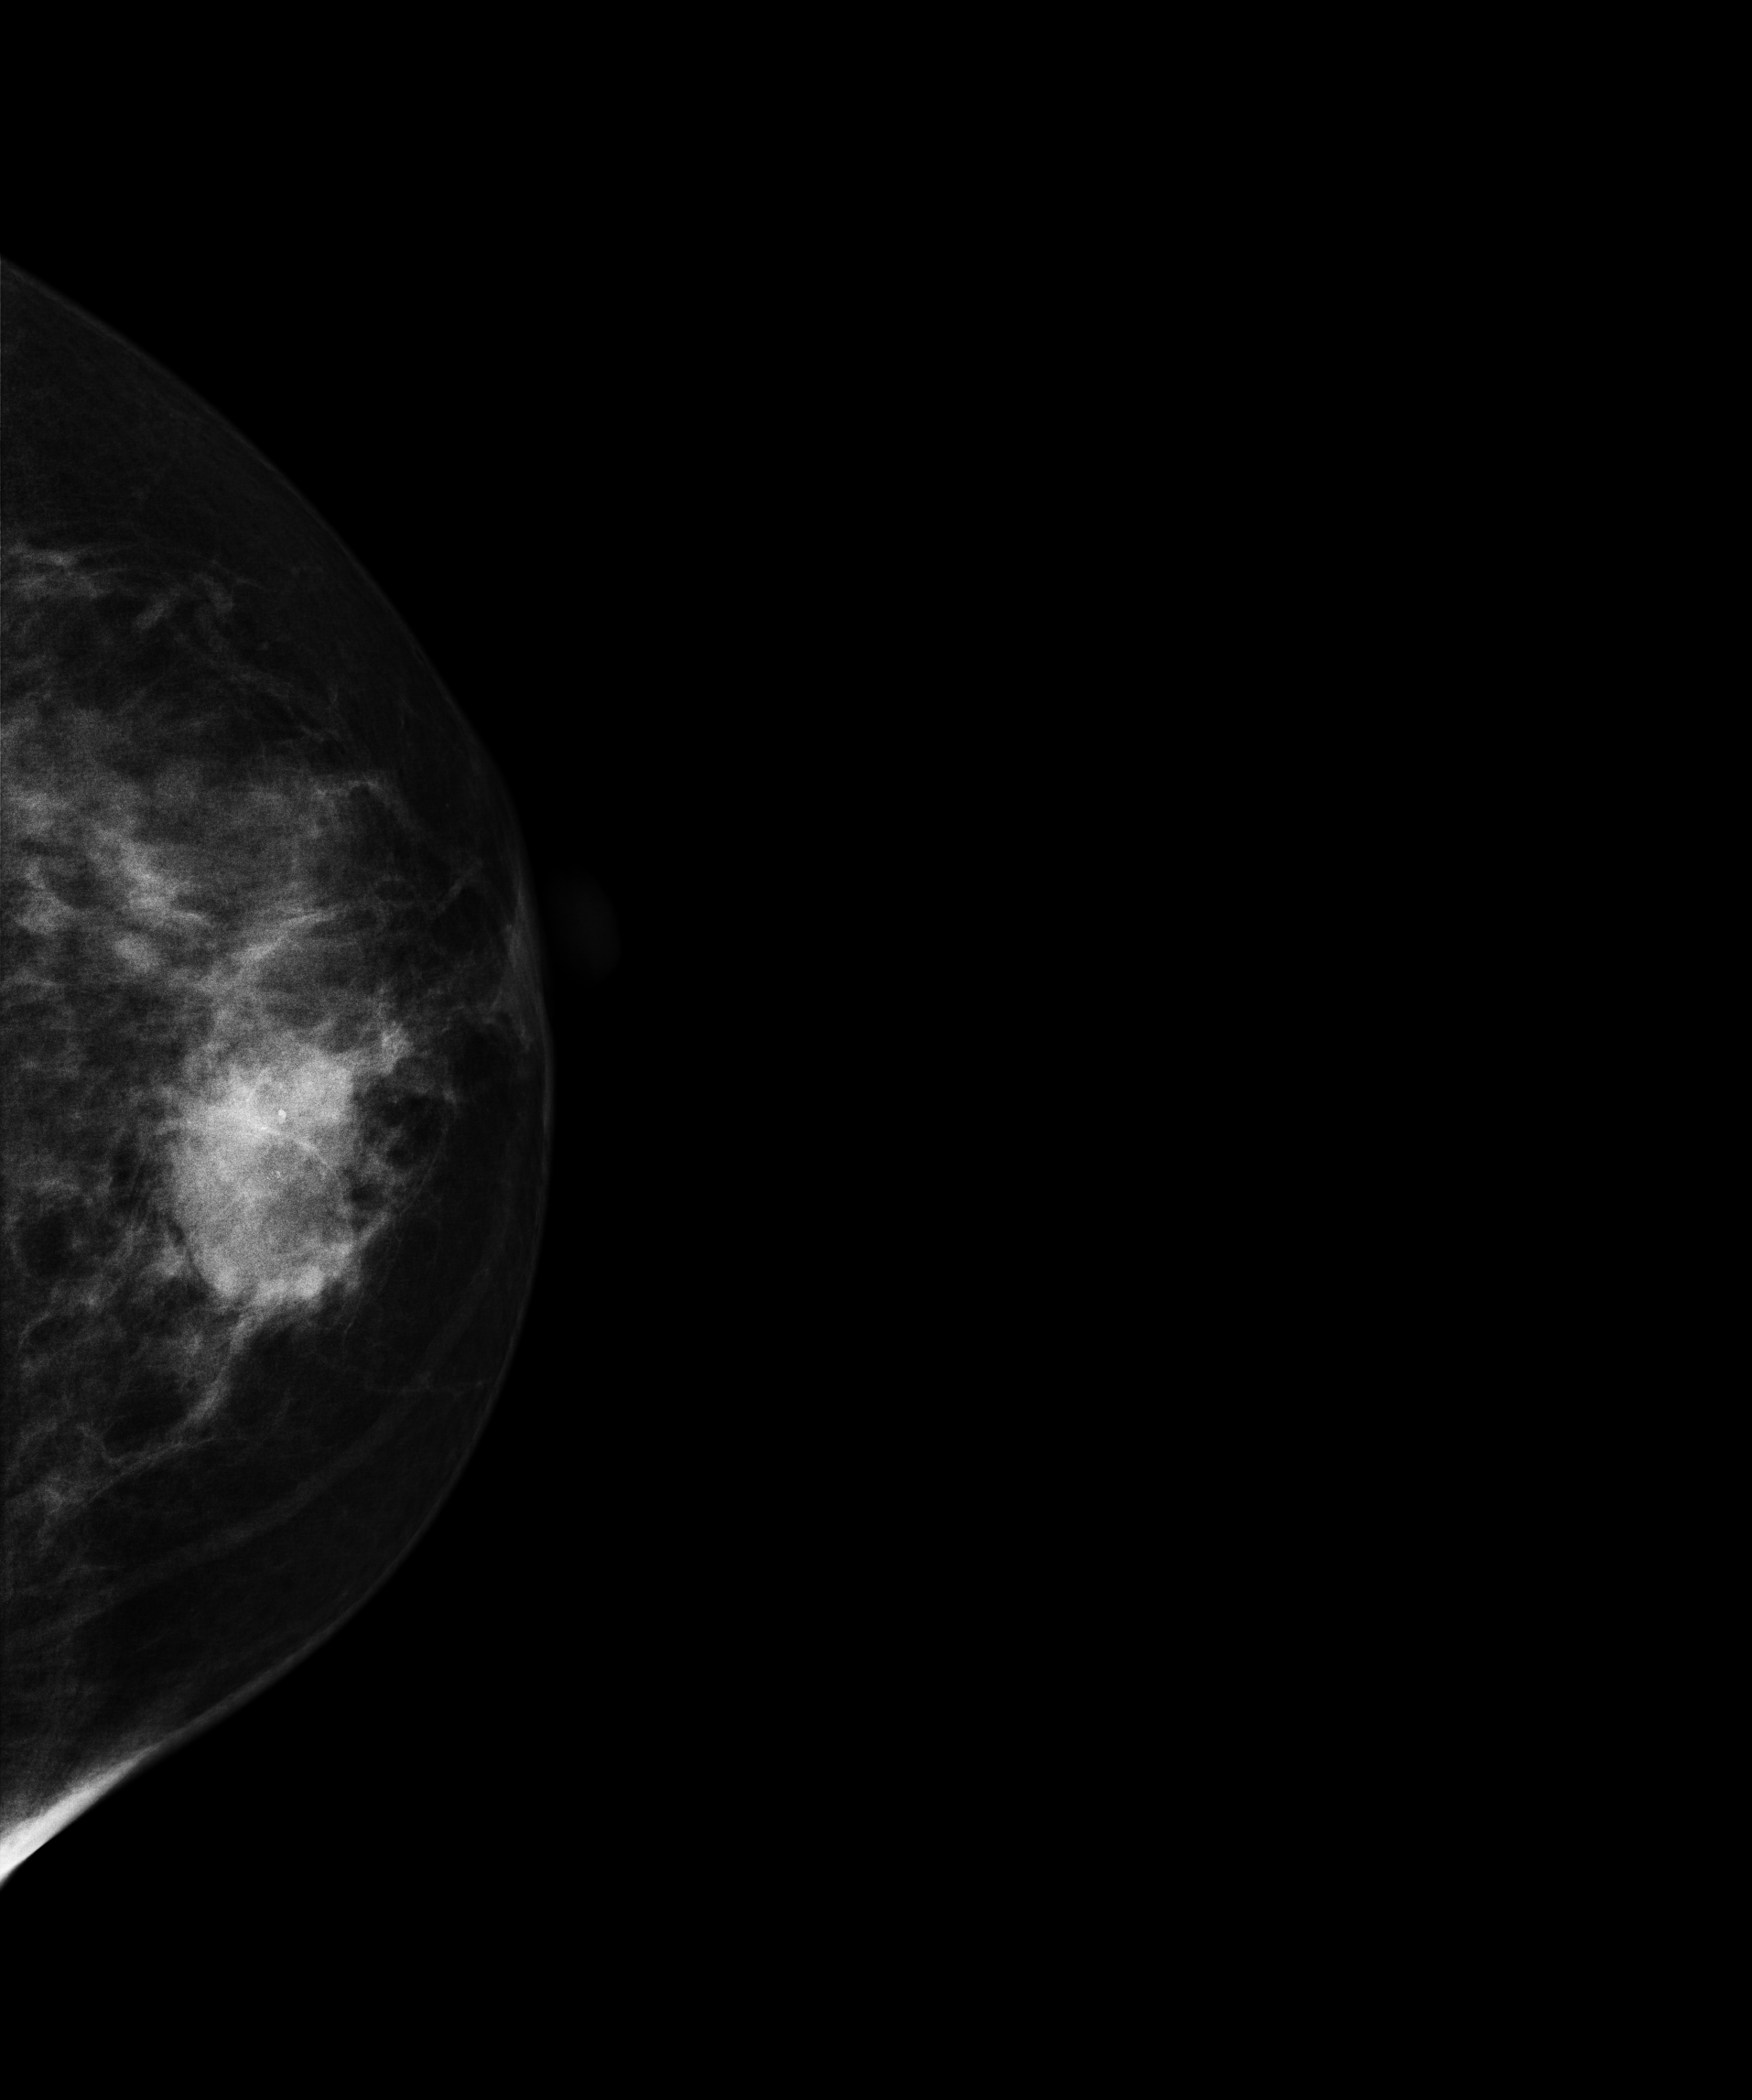
Digital mammography. Left breast, cranio-caudal projection. Patient age 52.
This breast has a mass and calcifications, pathology-confirmed malignant.